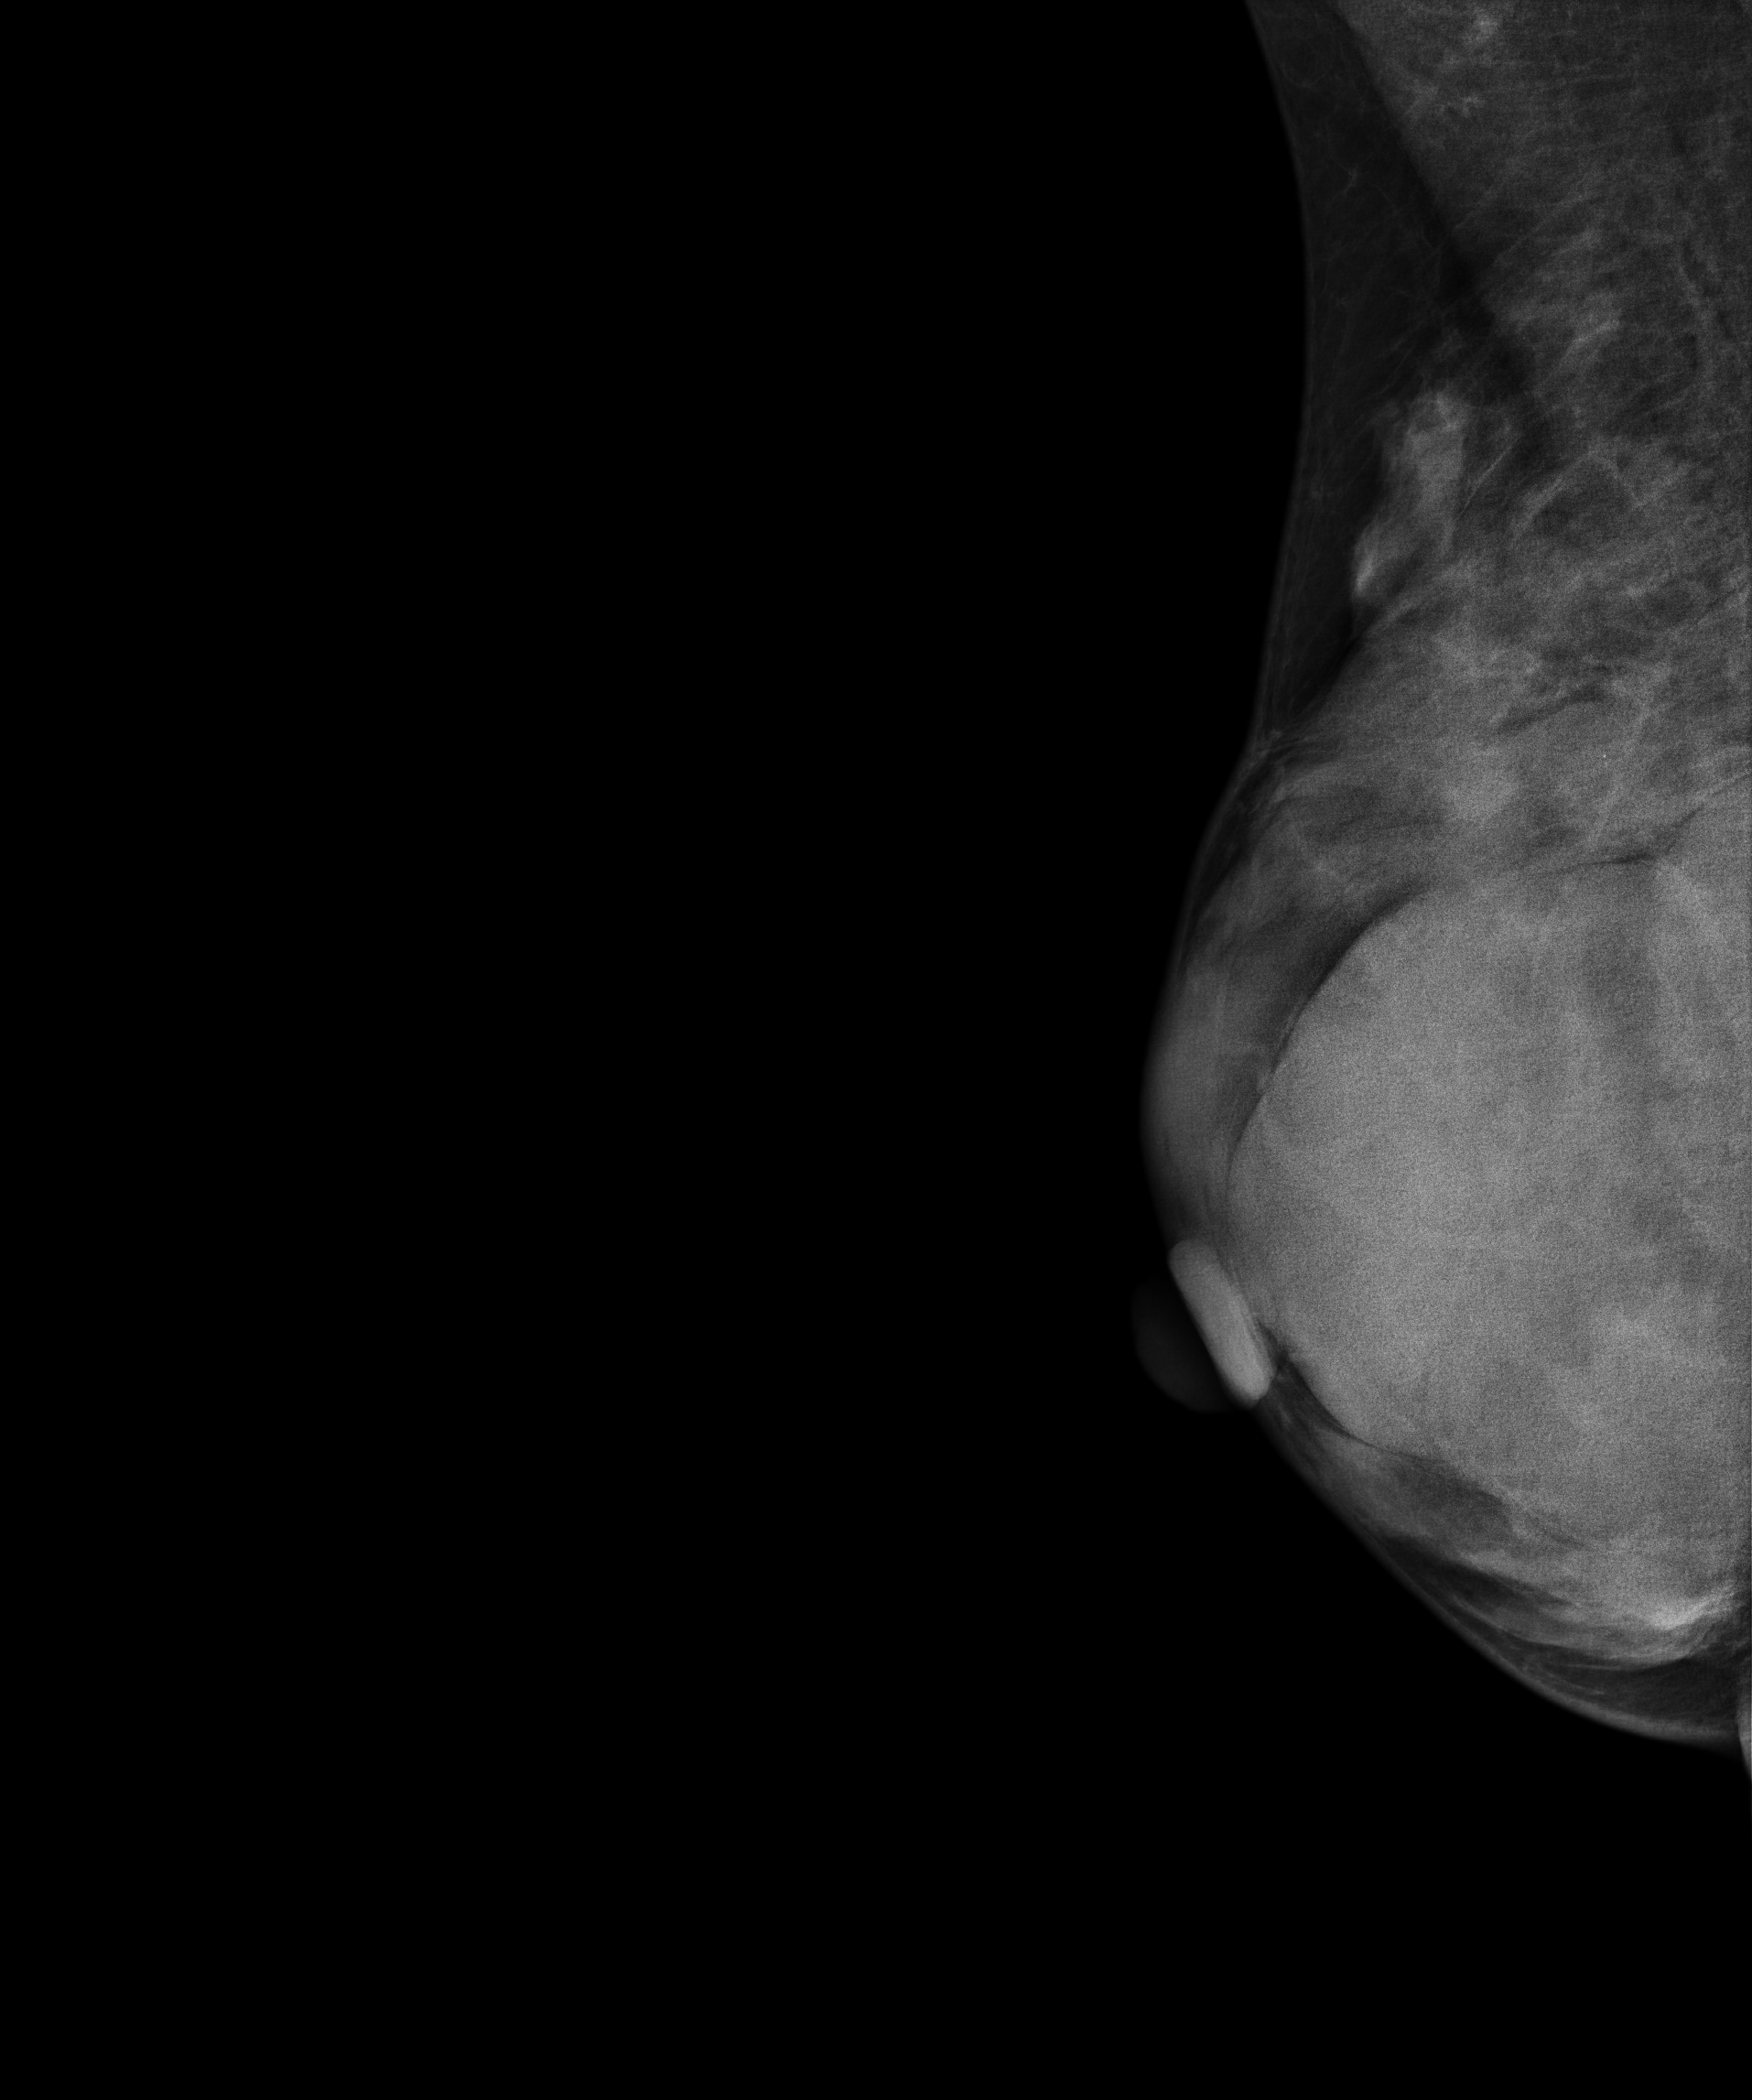
MLO mammogram of the right breast. 49 y/o patient.
This breast has a mass, pathology-confirmed benign.